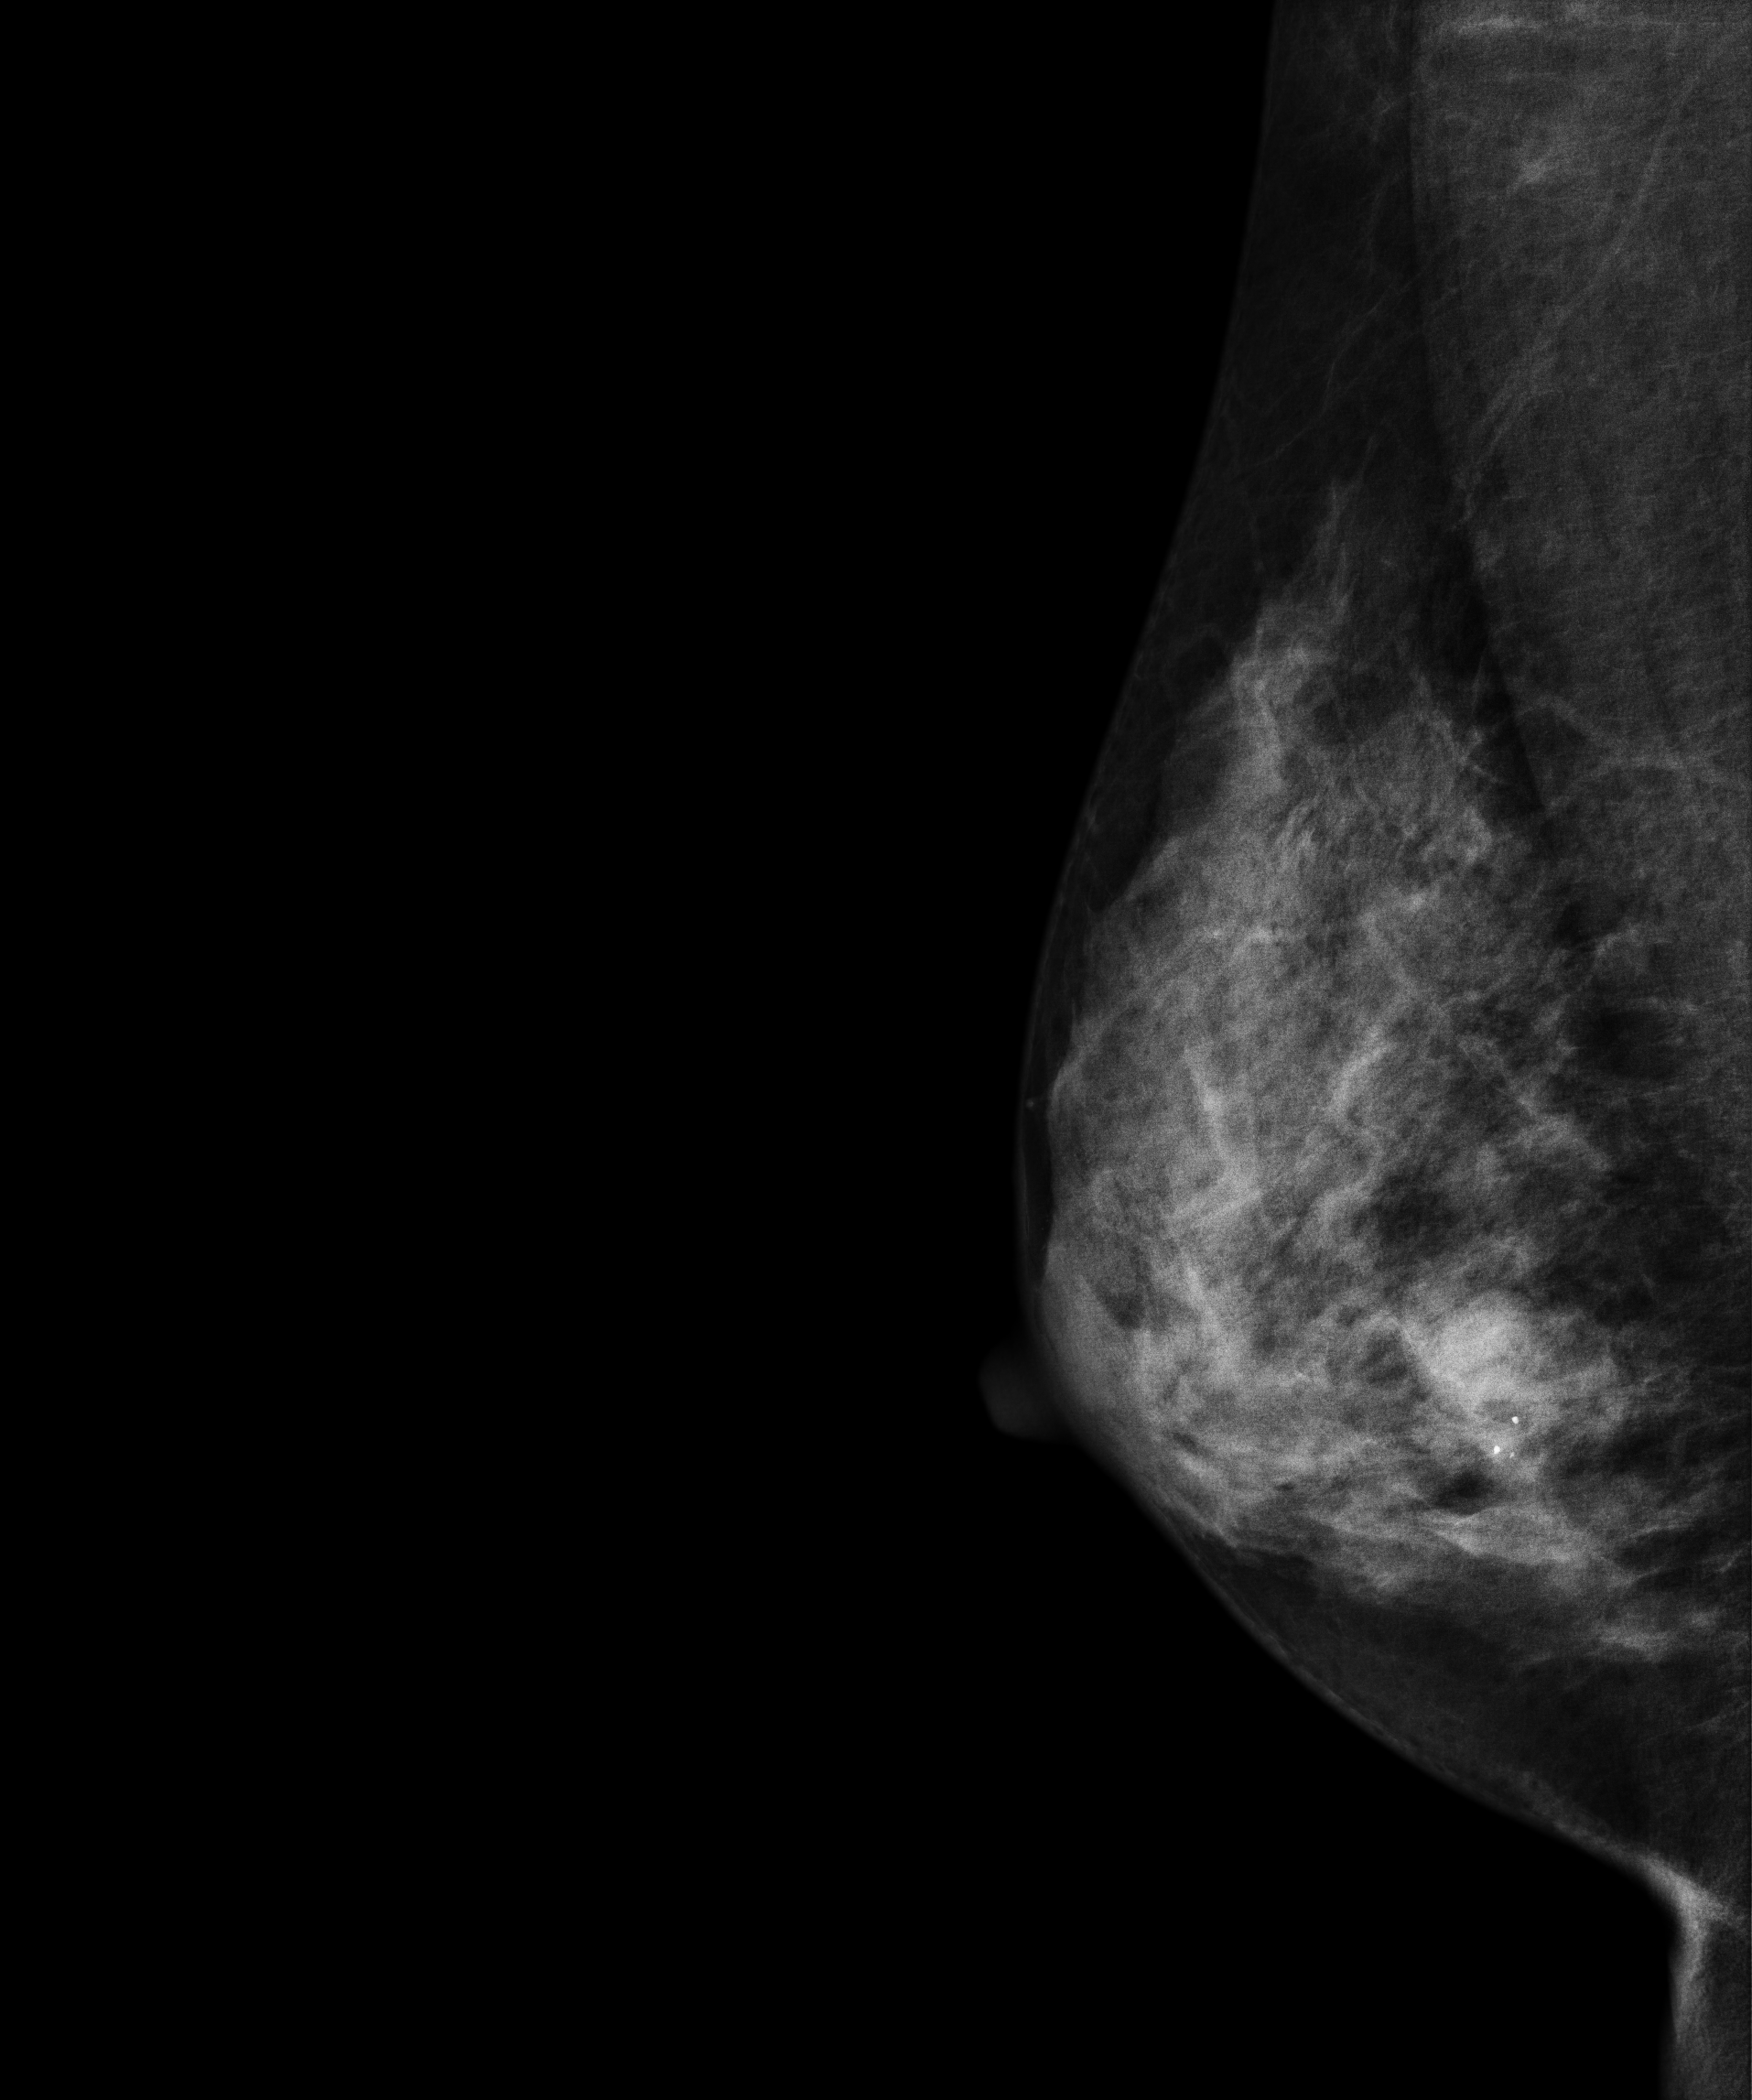
Digital mammography. Right breast, MLO projection. Patient age 43.
This breast has a mass and calcifications, biopsy-confirmed benign.